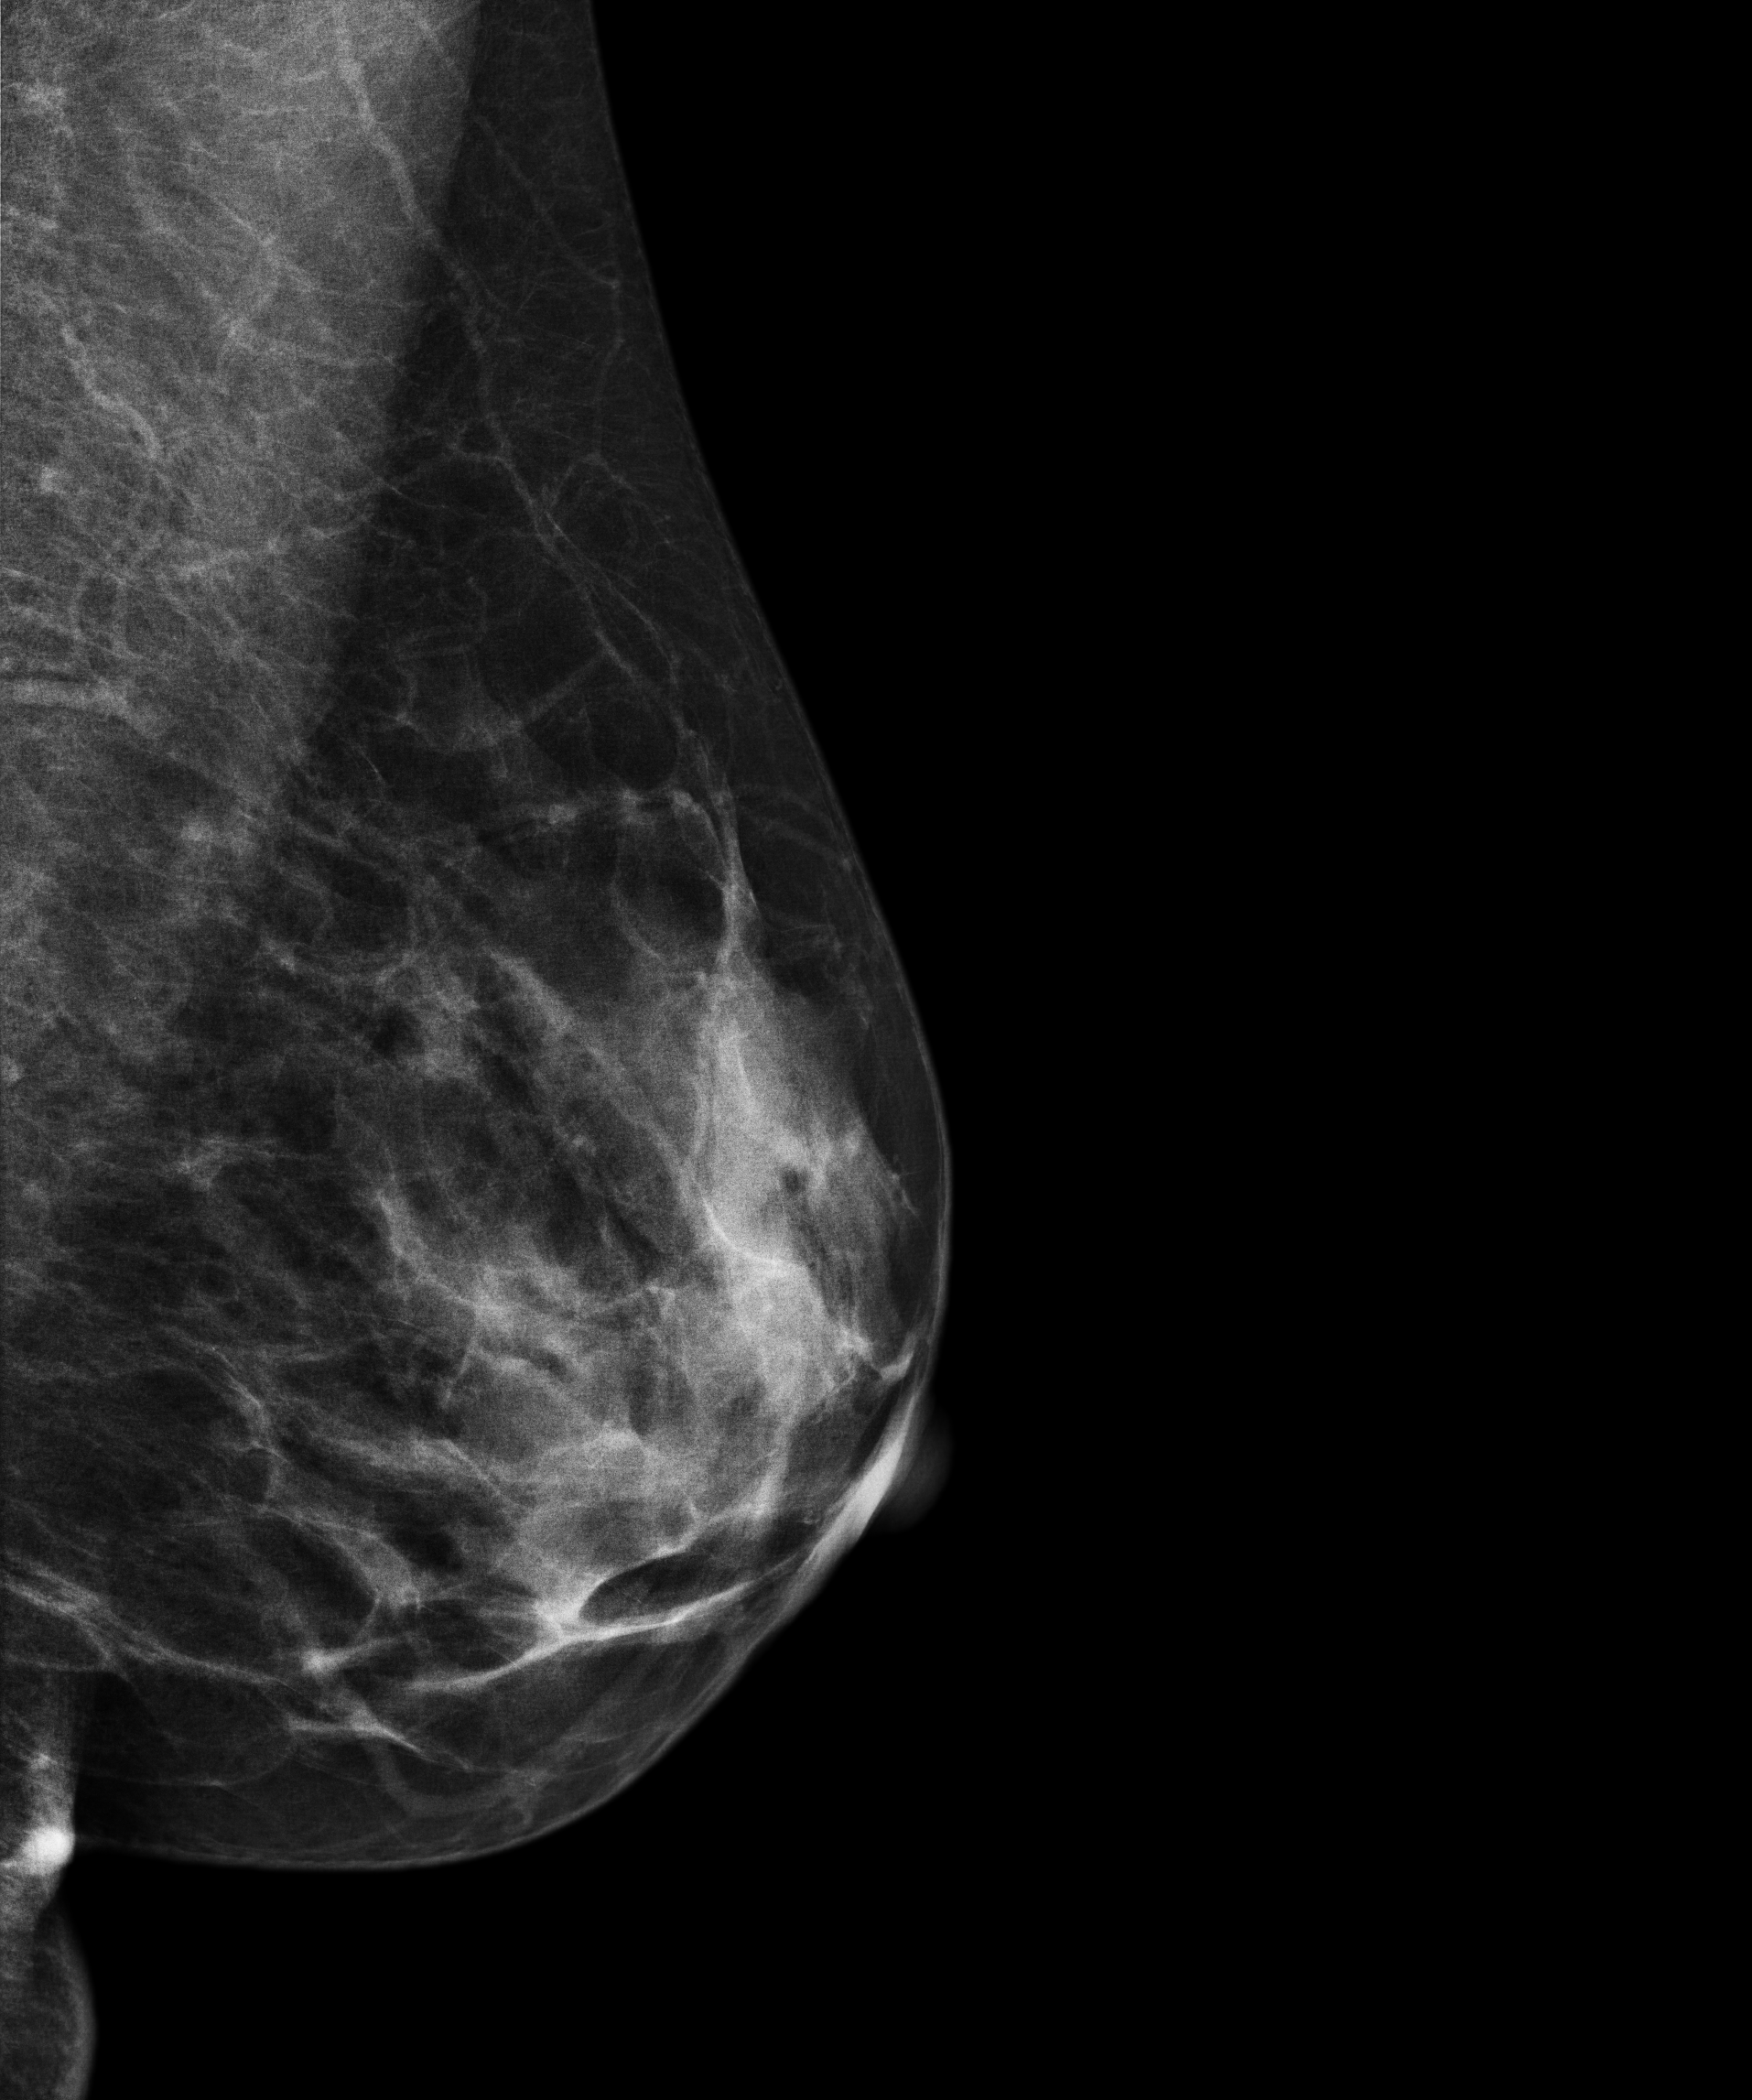
Medio-lateral oblique mammogram of the left breast. 46 y/o patient.
Contralateral breast — no documented abnormality on this side.